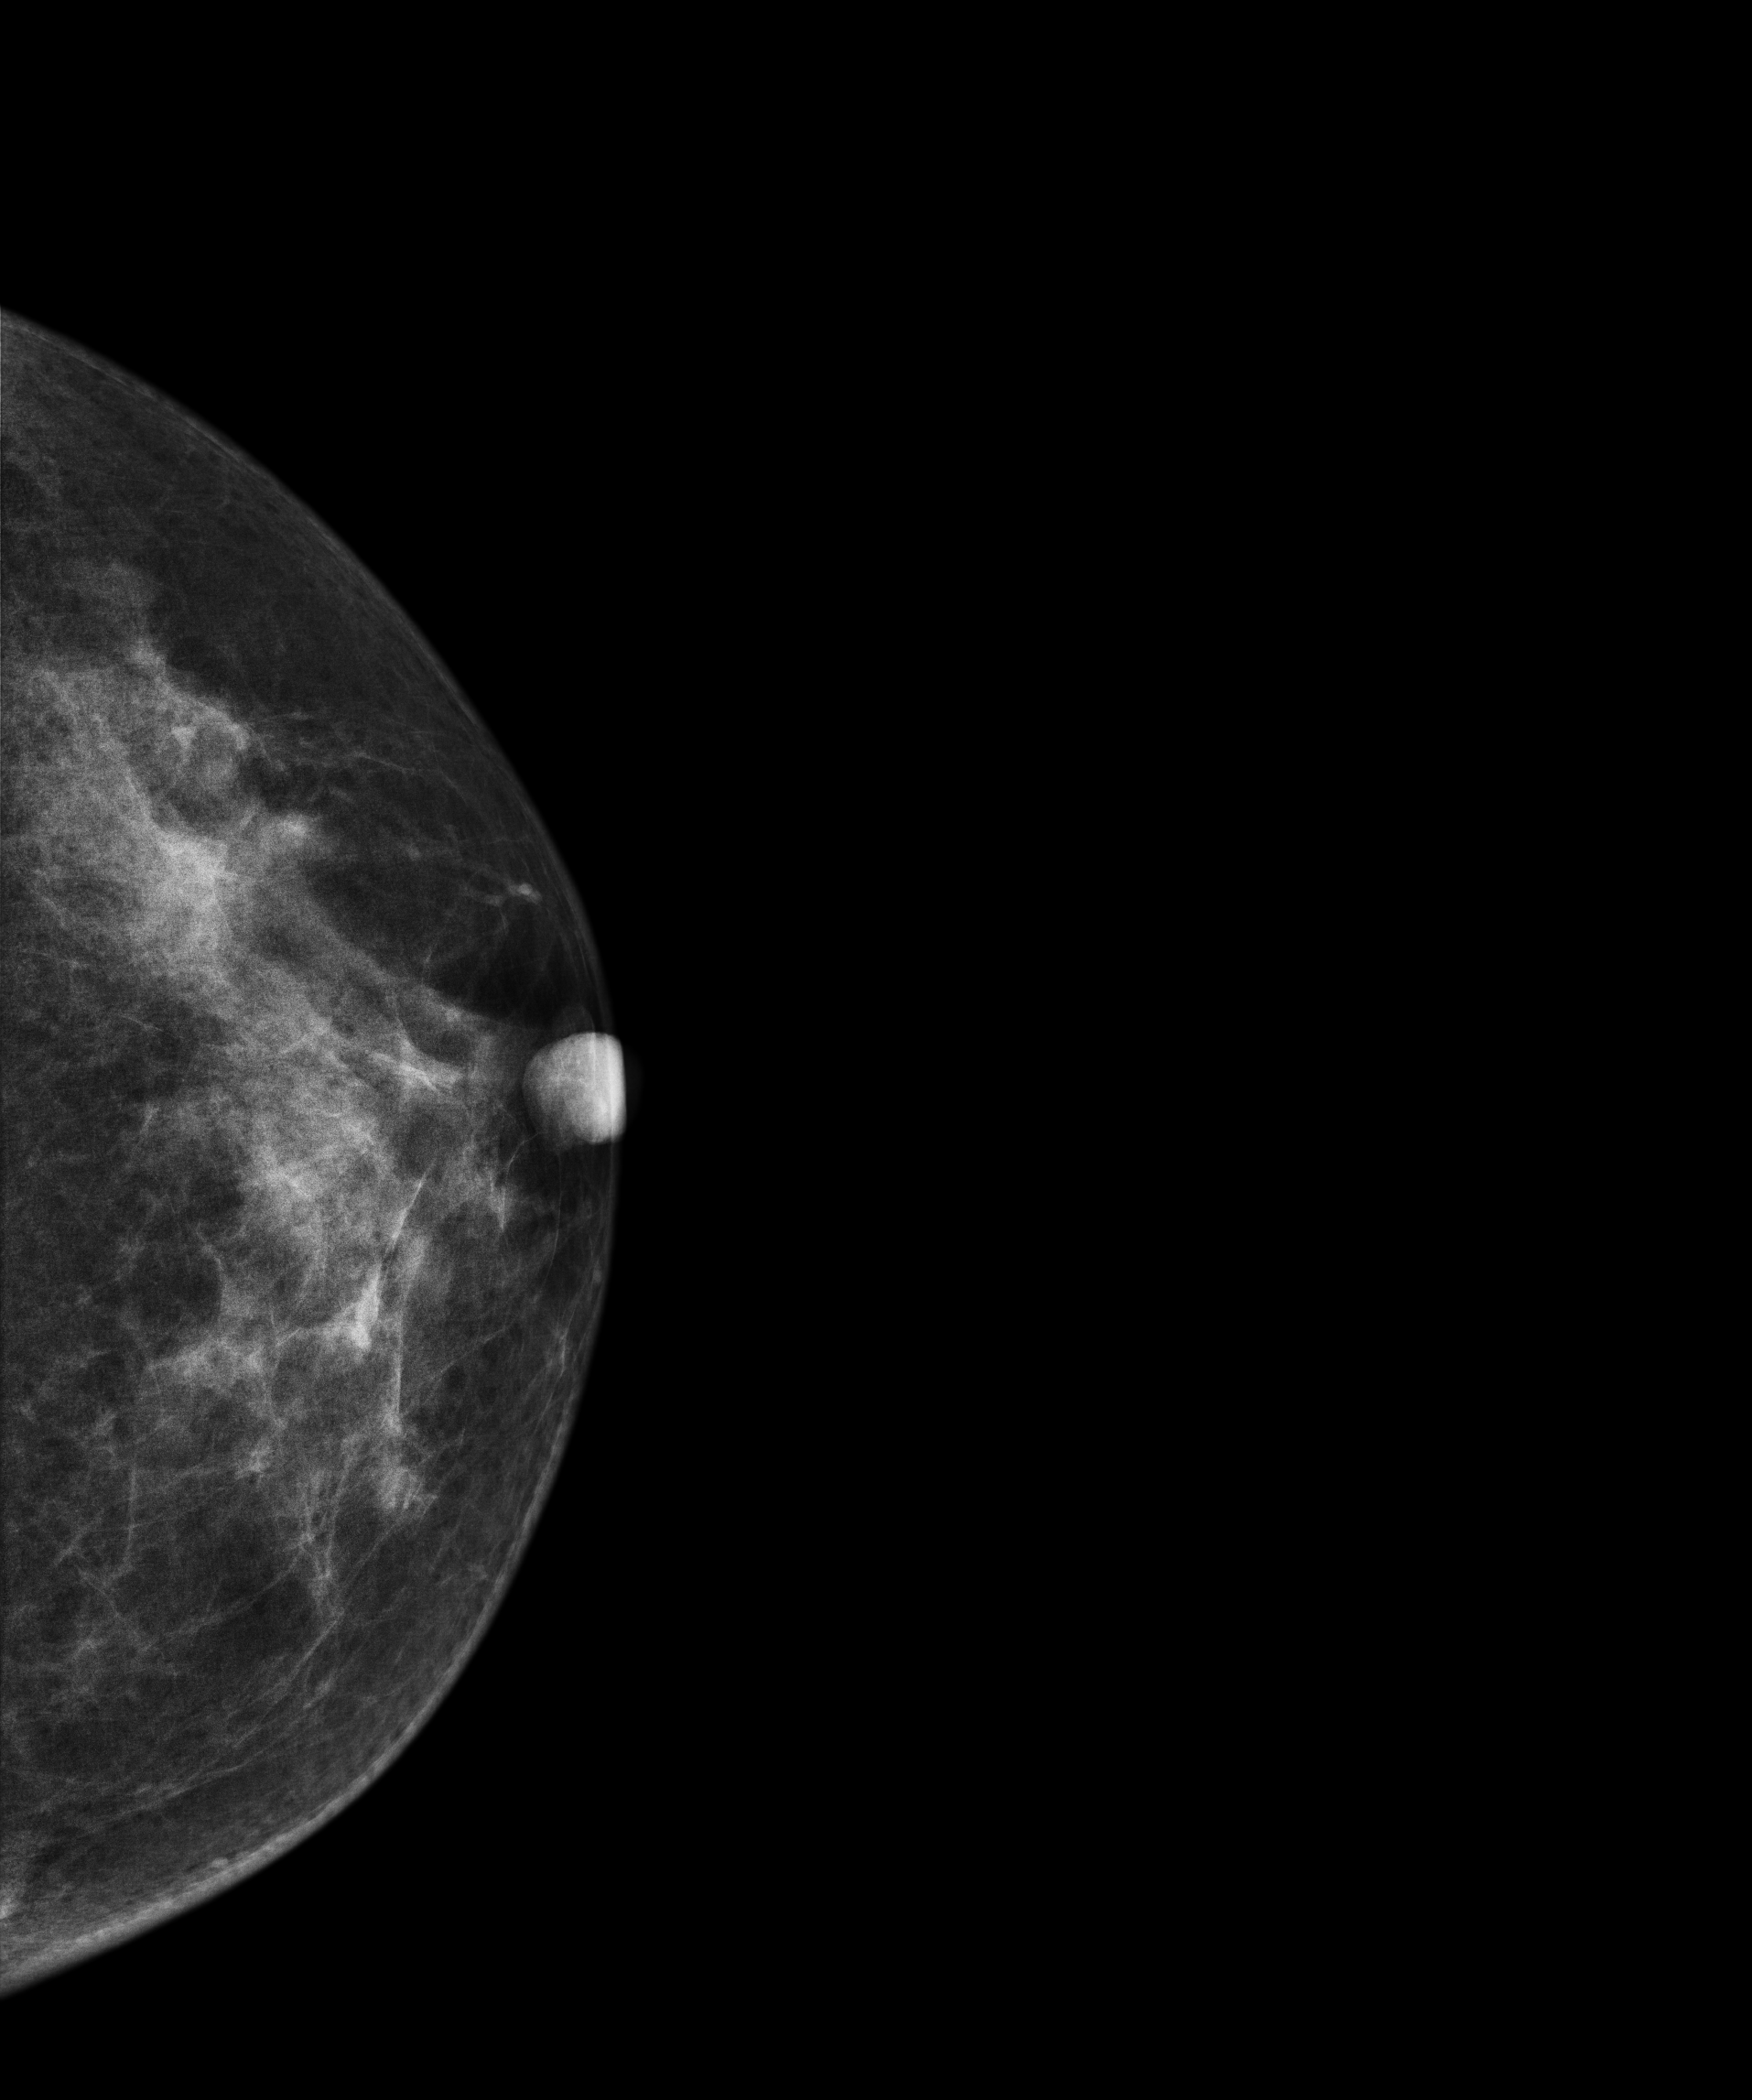
Mammogram, left breast, CC view. 47 y/o patient.
Contralateral breast — no documented abnormality on this side.